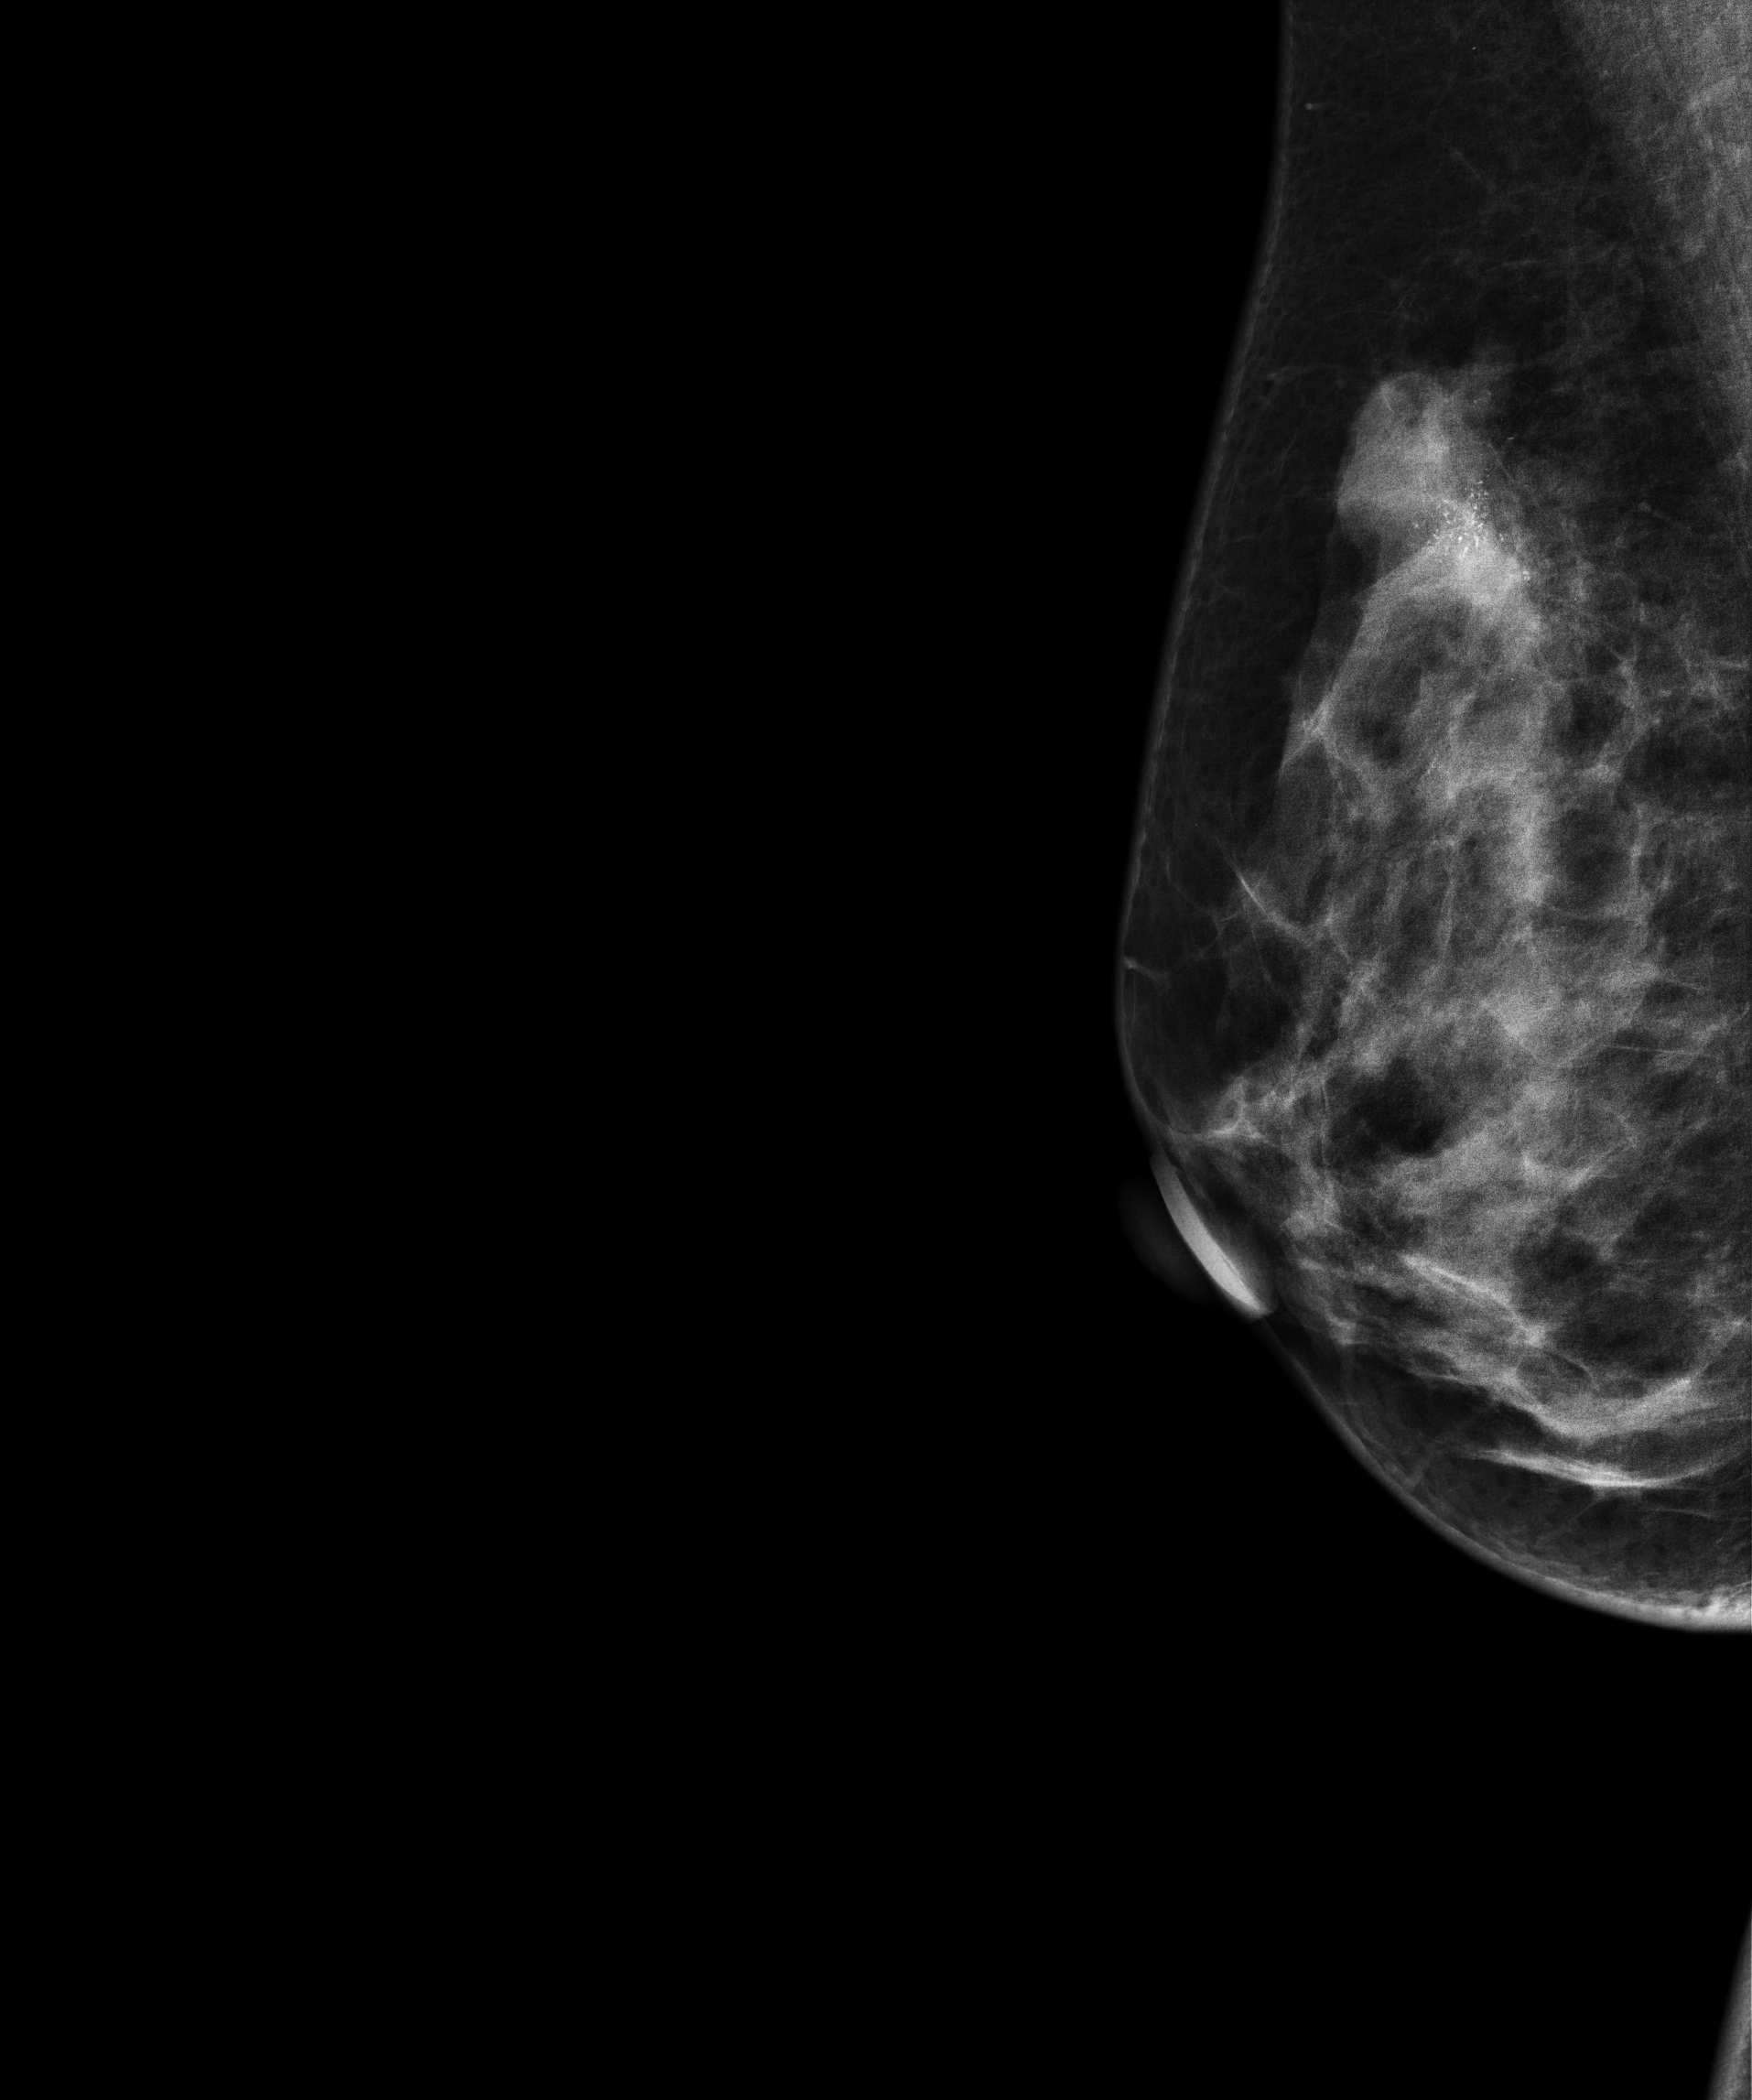
Mammogram, right breast, medio-lateral oblique view. Patient age 45.
This breast has a mass and calcifications, biopsy-proven malignant.